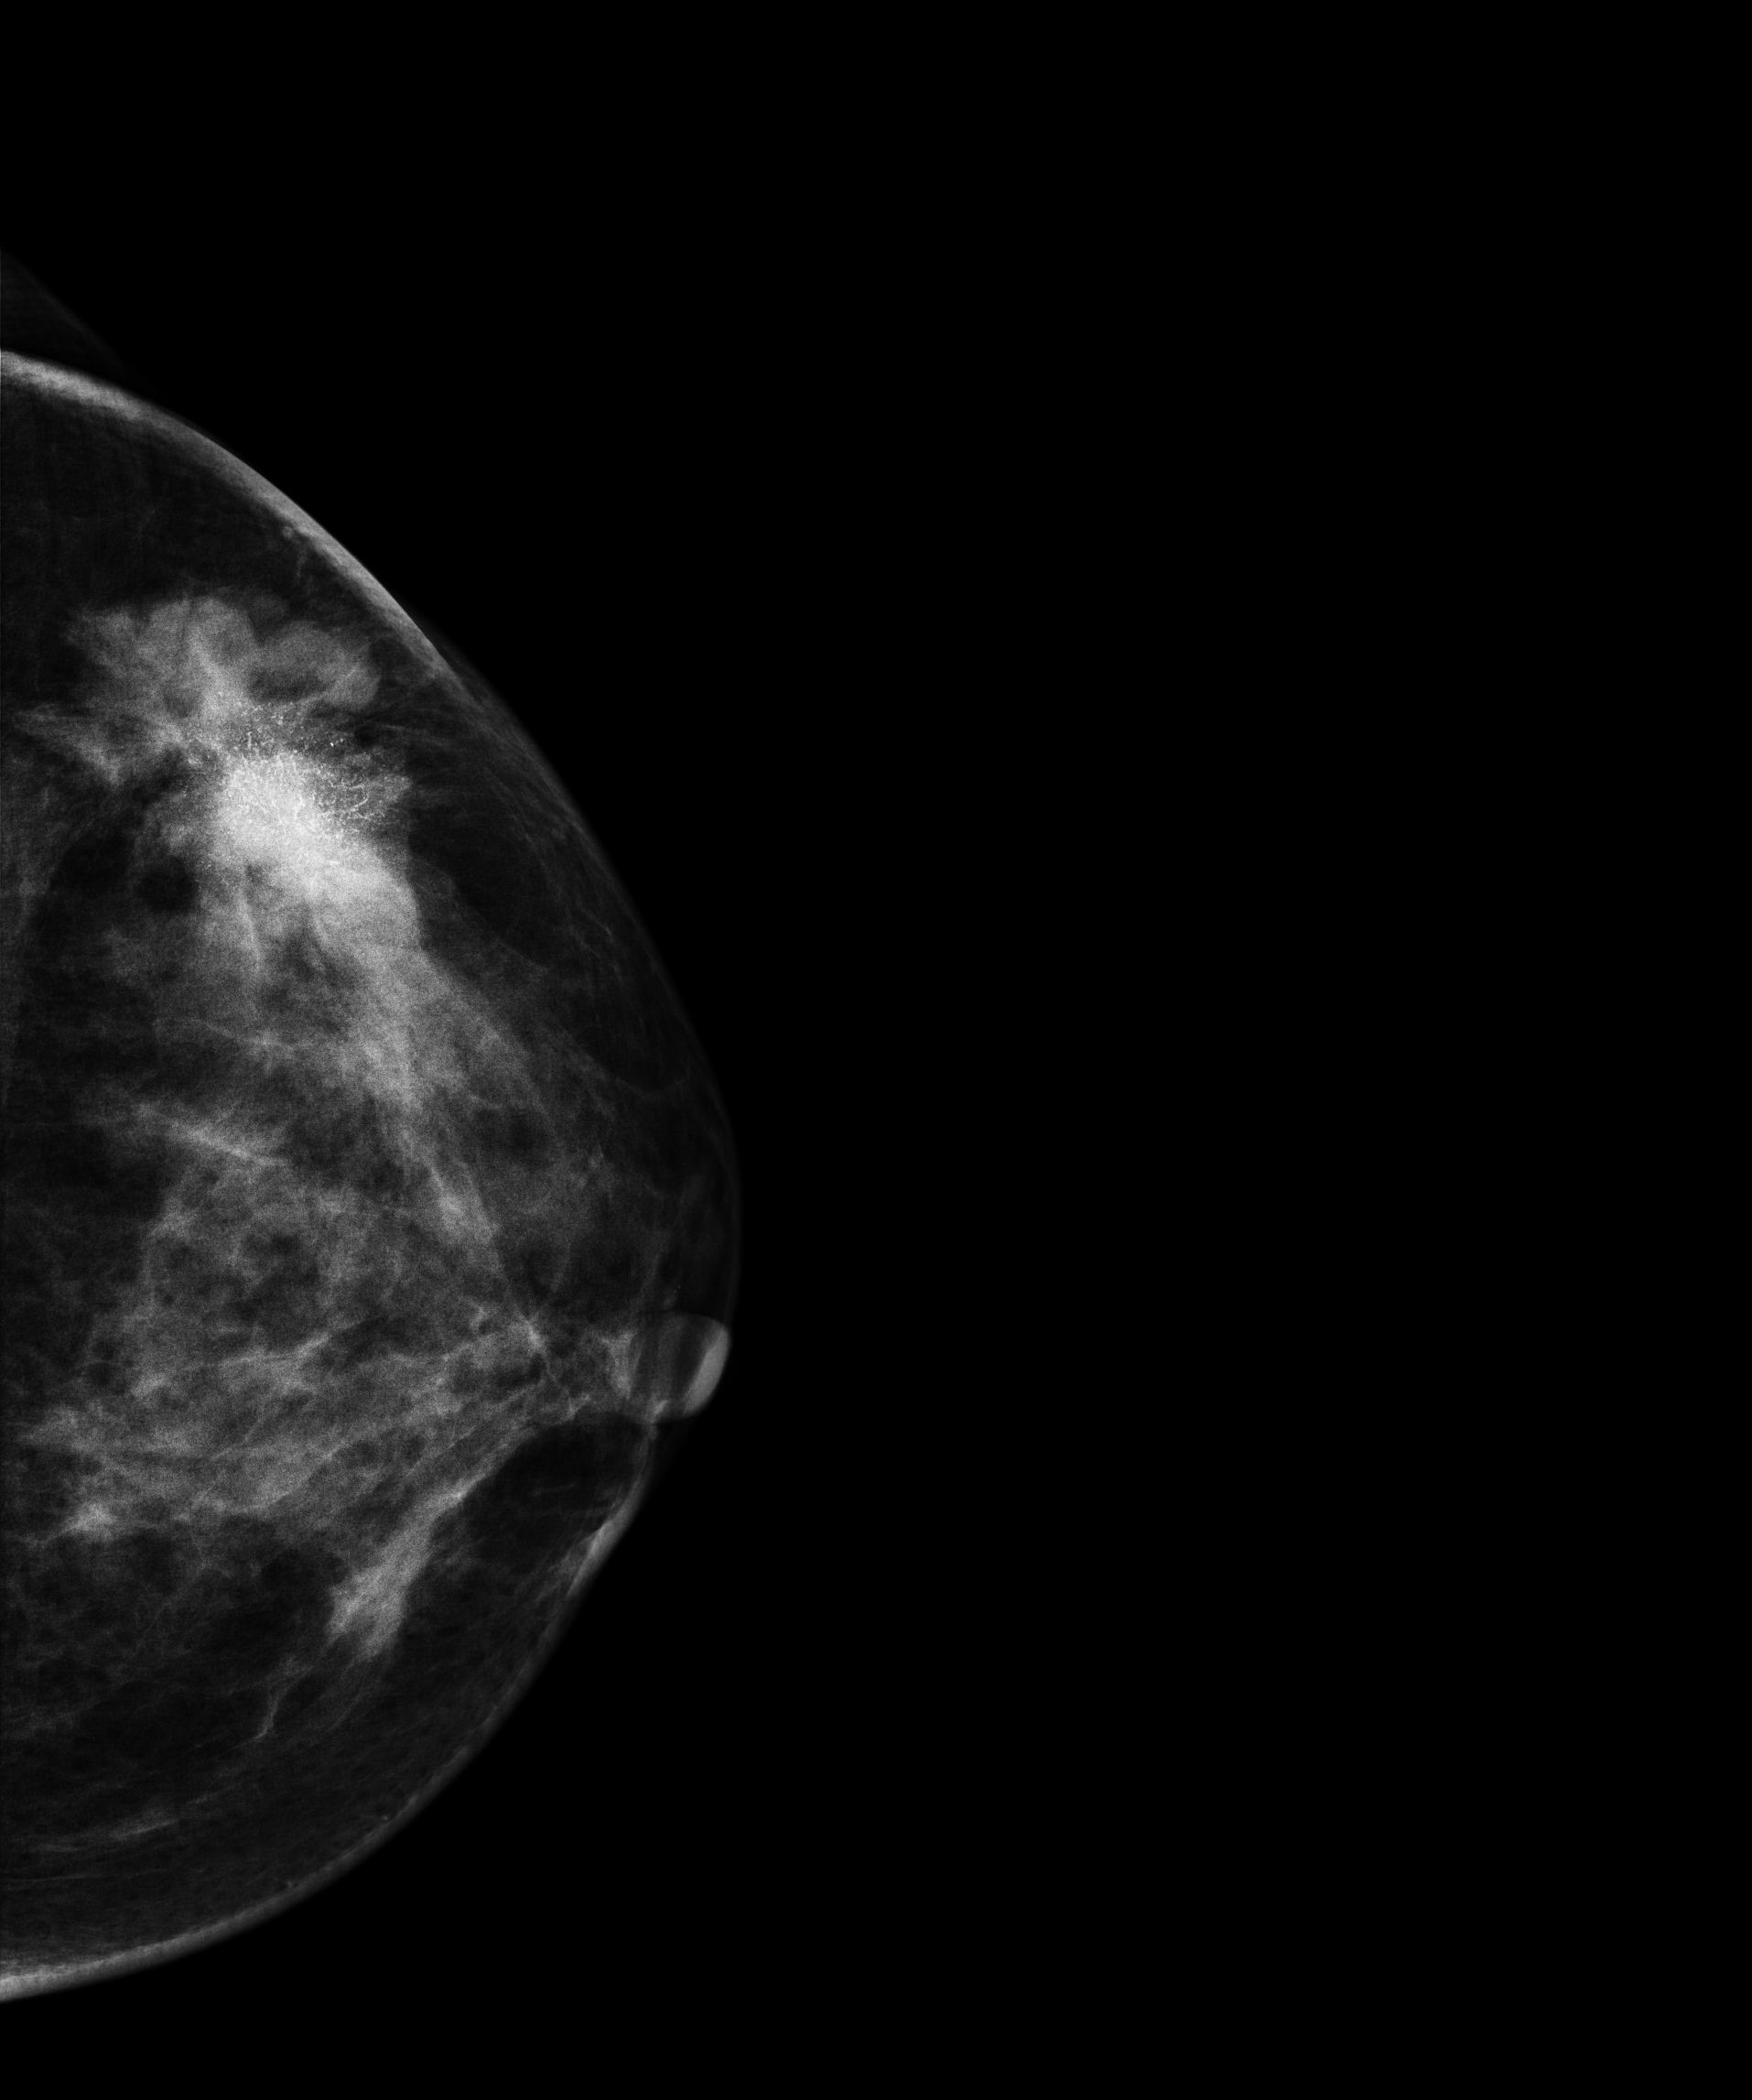
Left-breast mammogram, CC. Patient age 37.
This breast has calcifications, biopsy-proven malignant. Molecular subtype: luminal B.